Left-breast mammogram, MLO. 42-year-old patient.
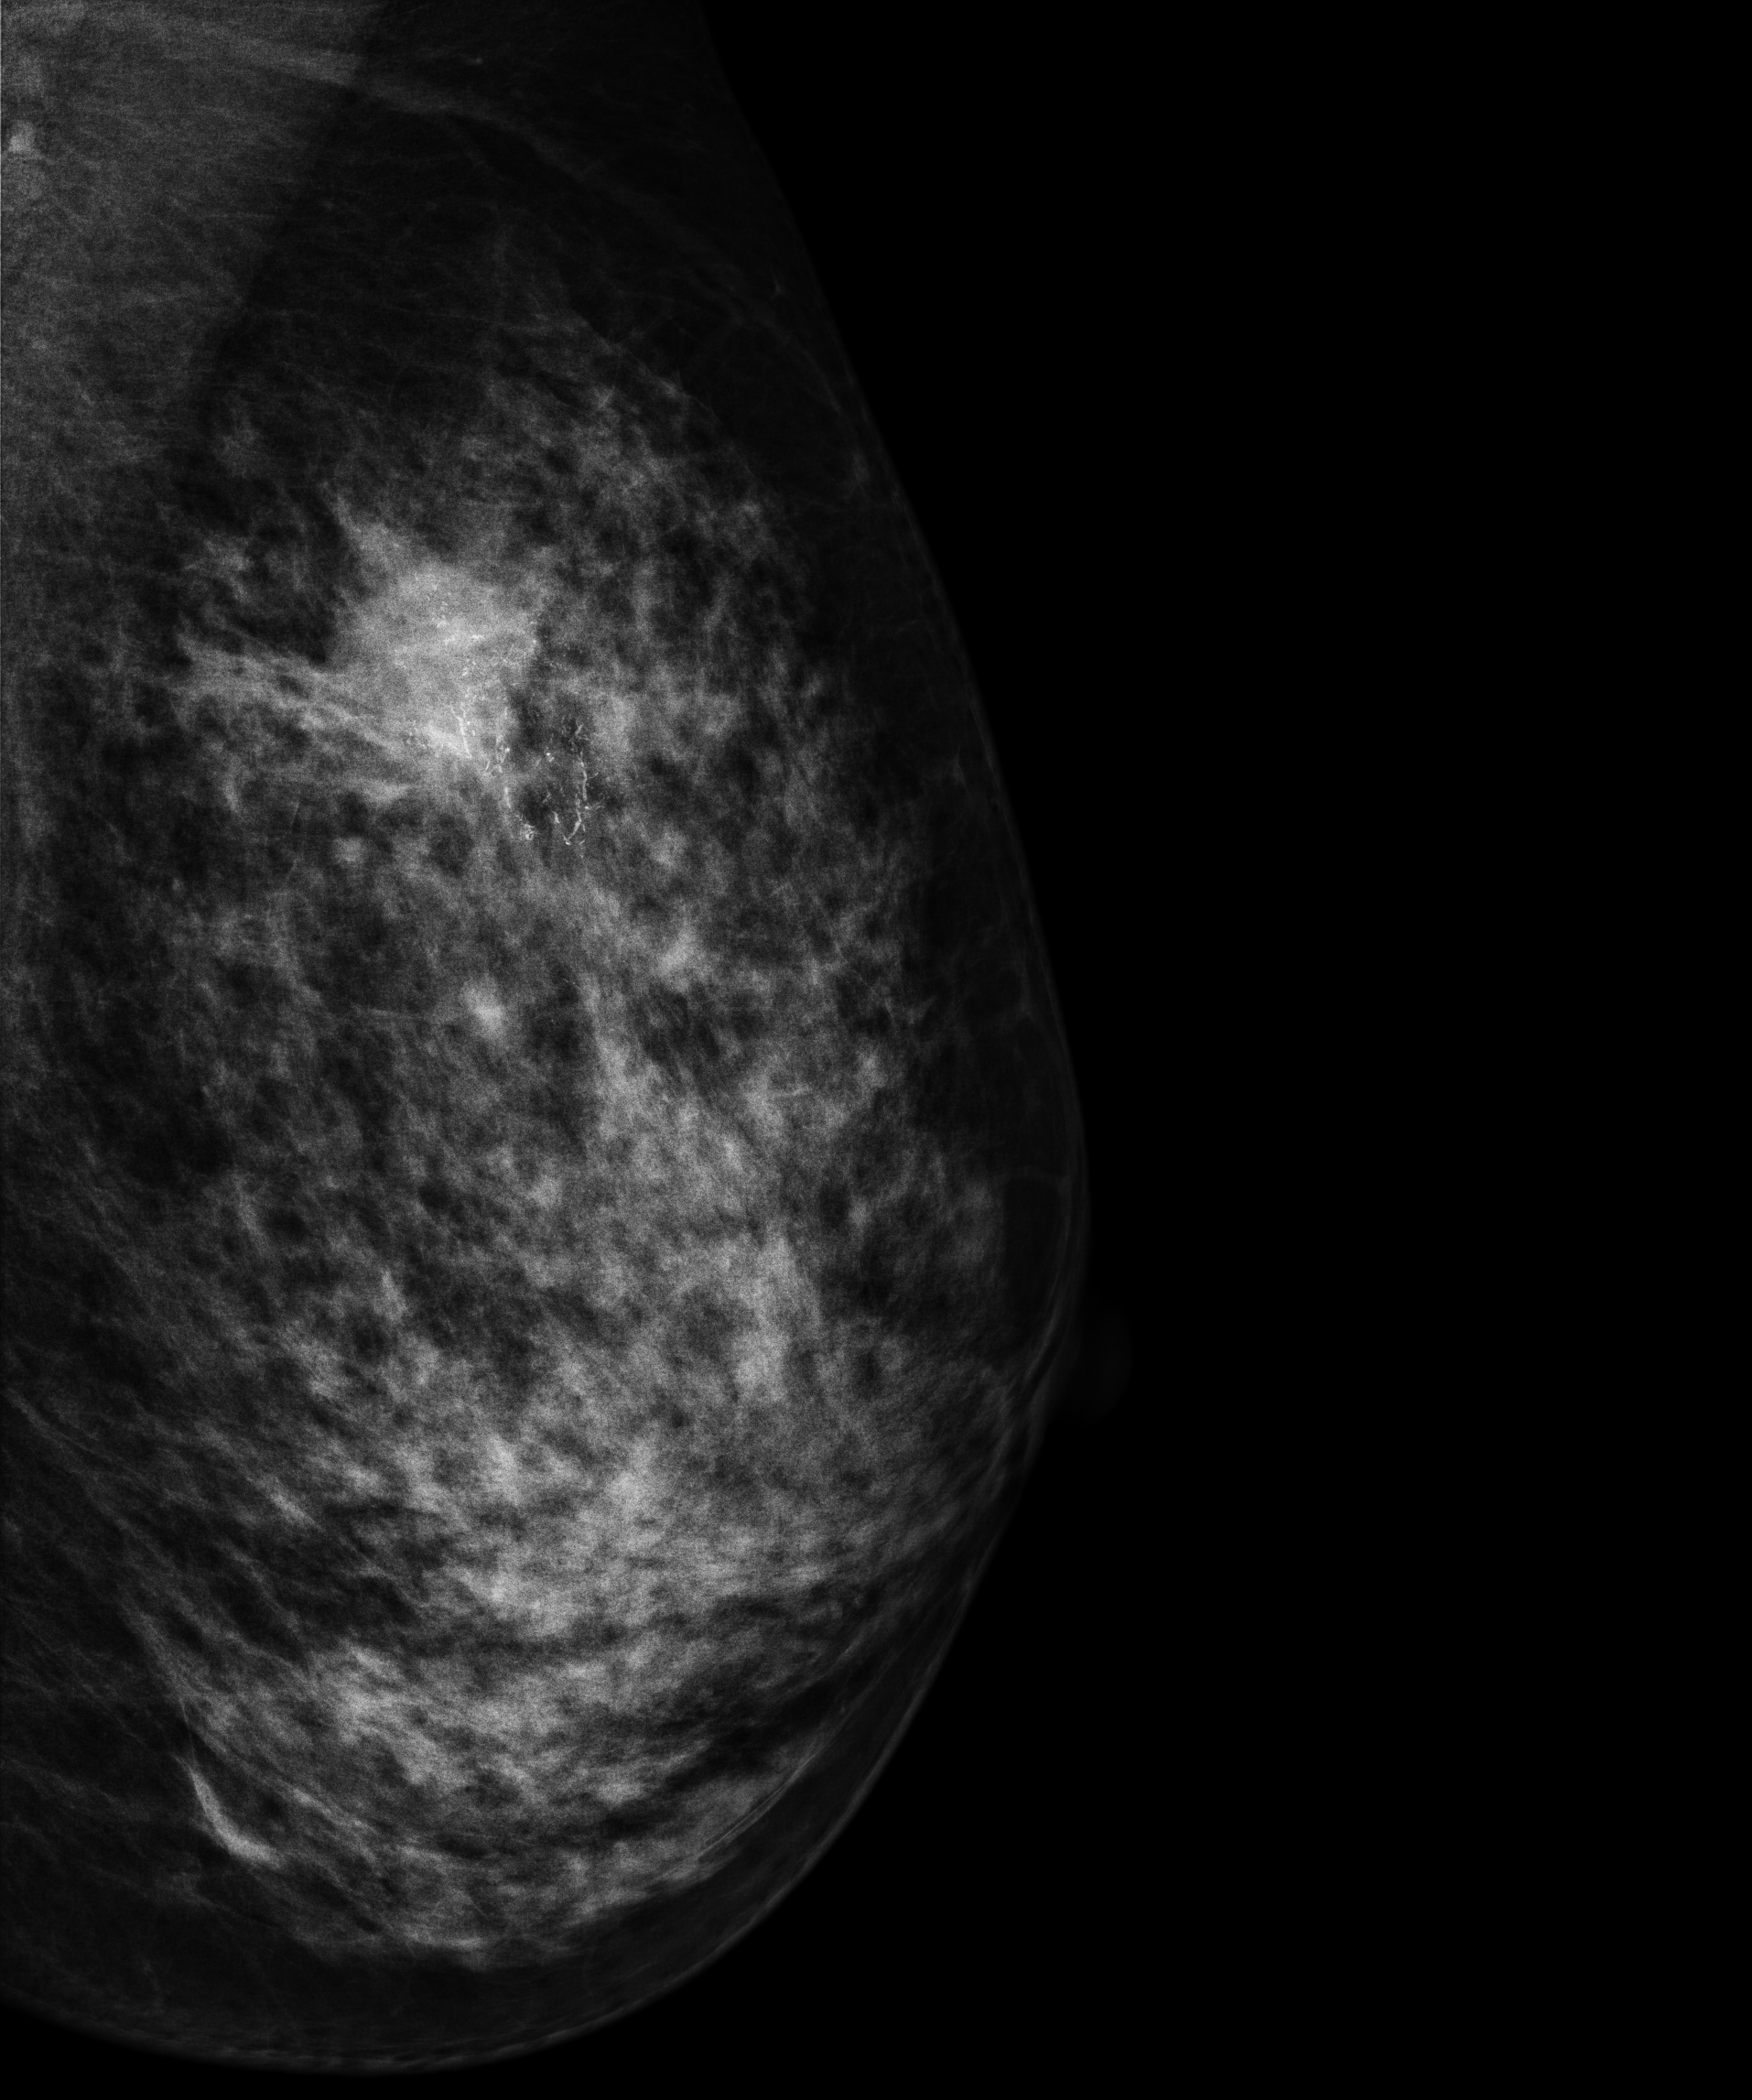
This breast has a mass and calcifications, biopsy-confirmed malignant. Molecular subtype: luminal A.